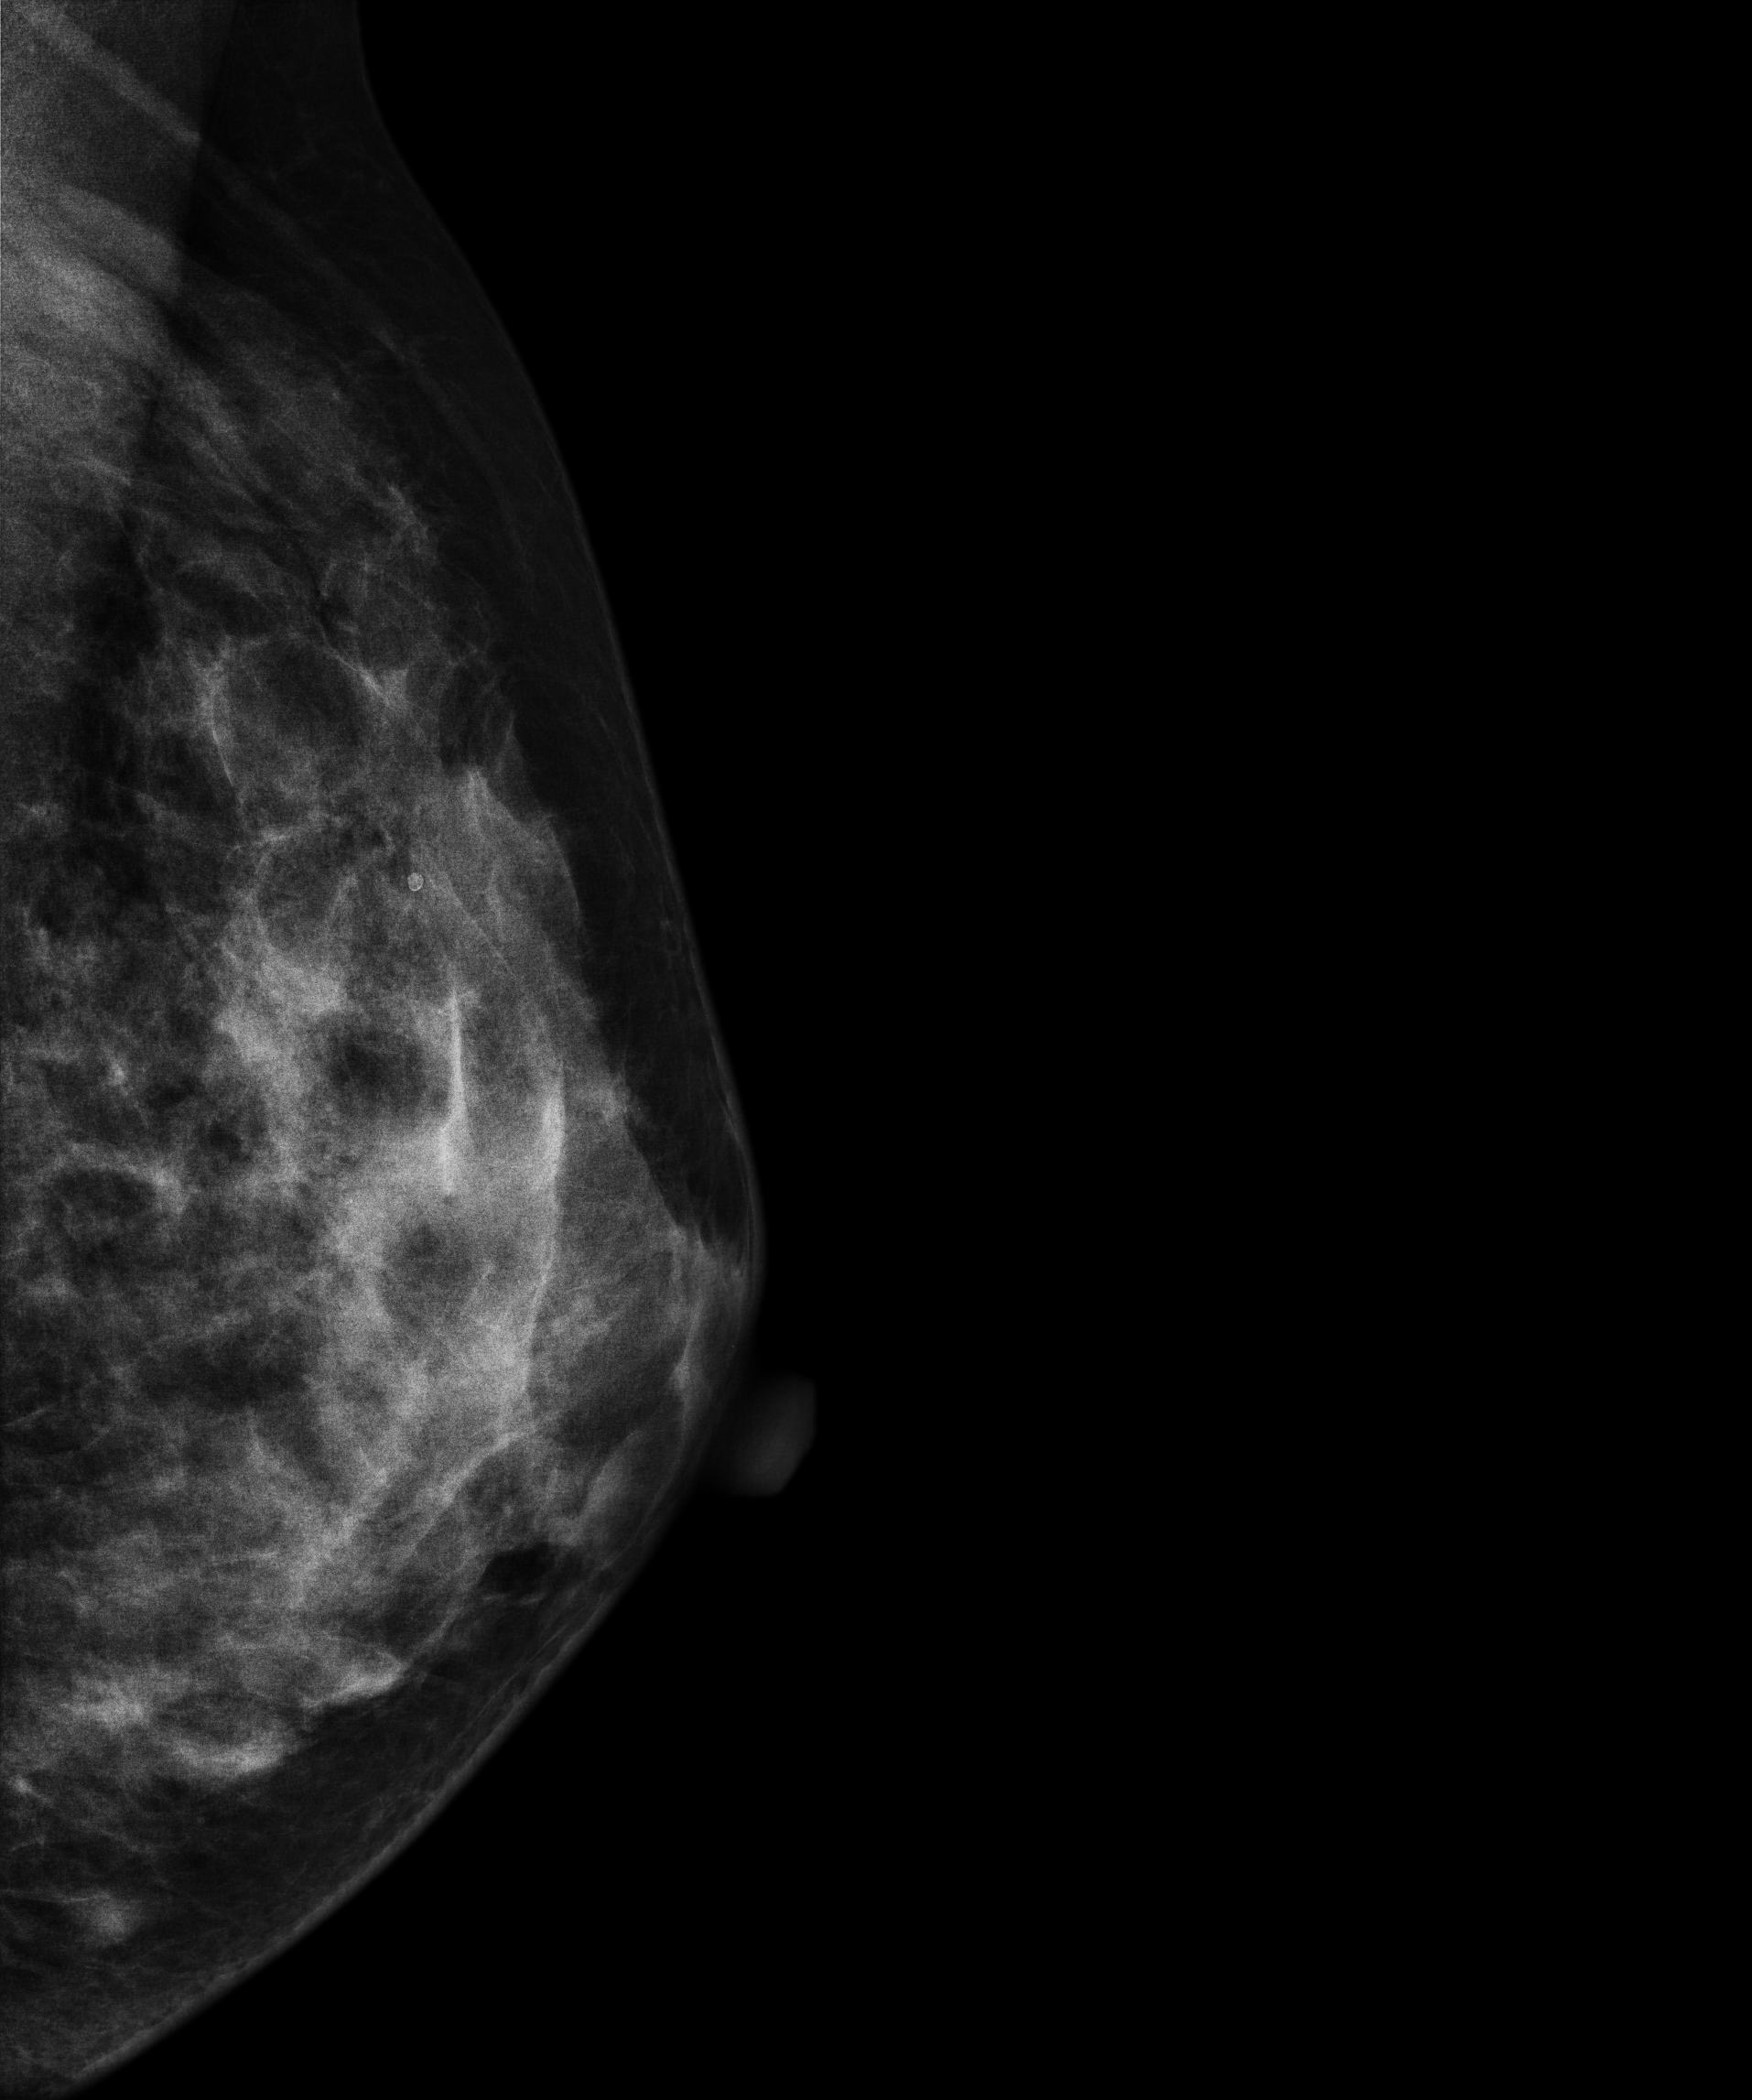
Mammogram — left medio-lateral oblique. 50 y/o patient.
Contralateral breast — no documented abnormality on this side.